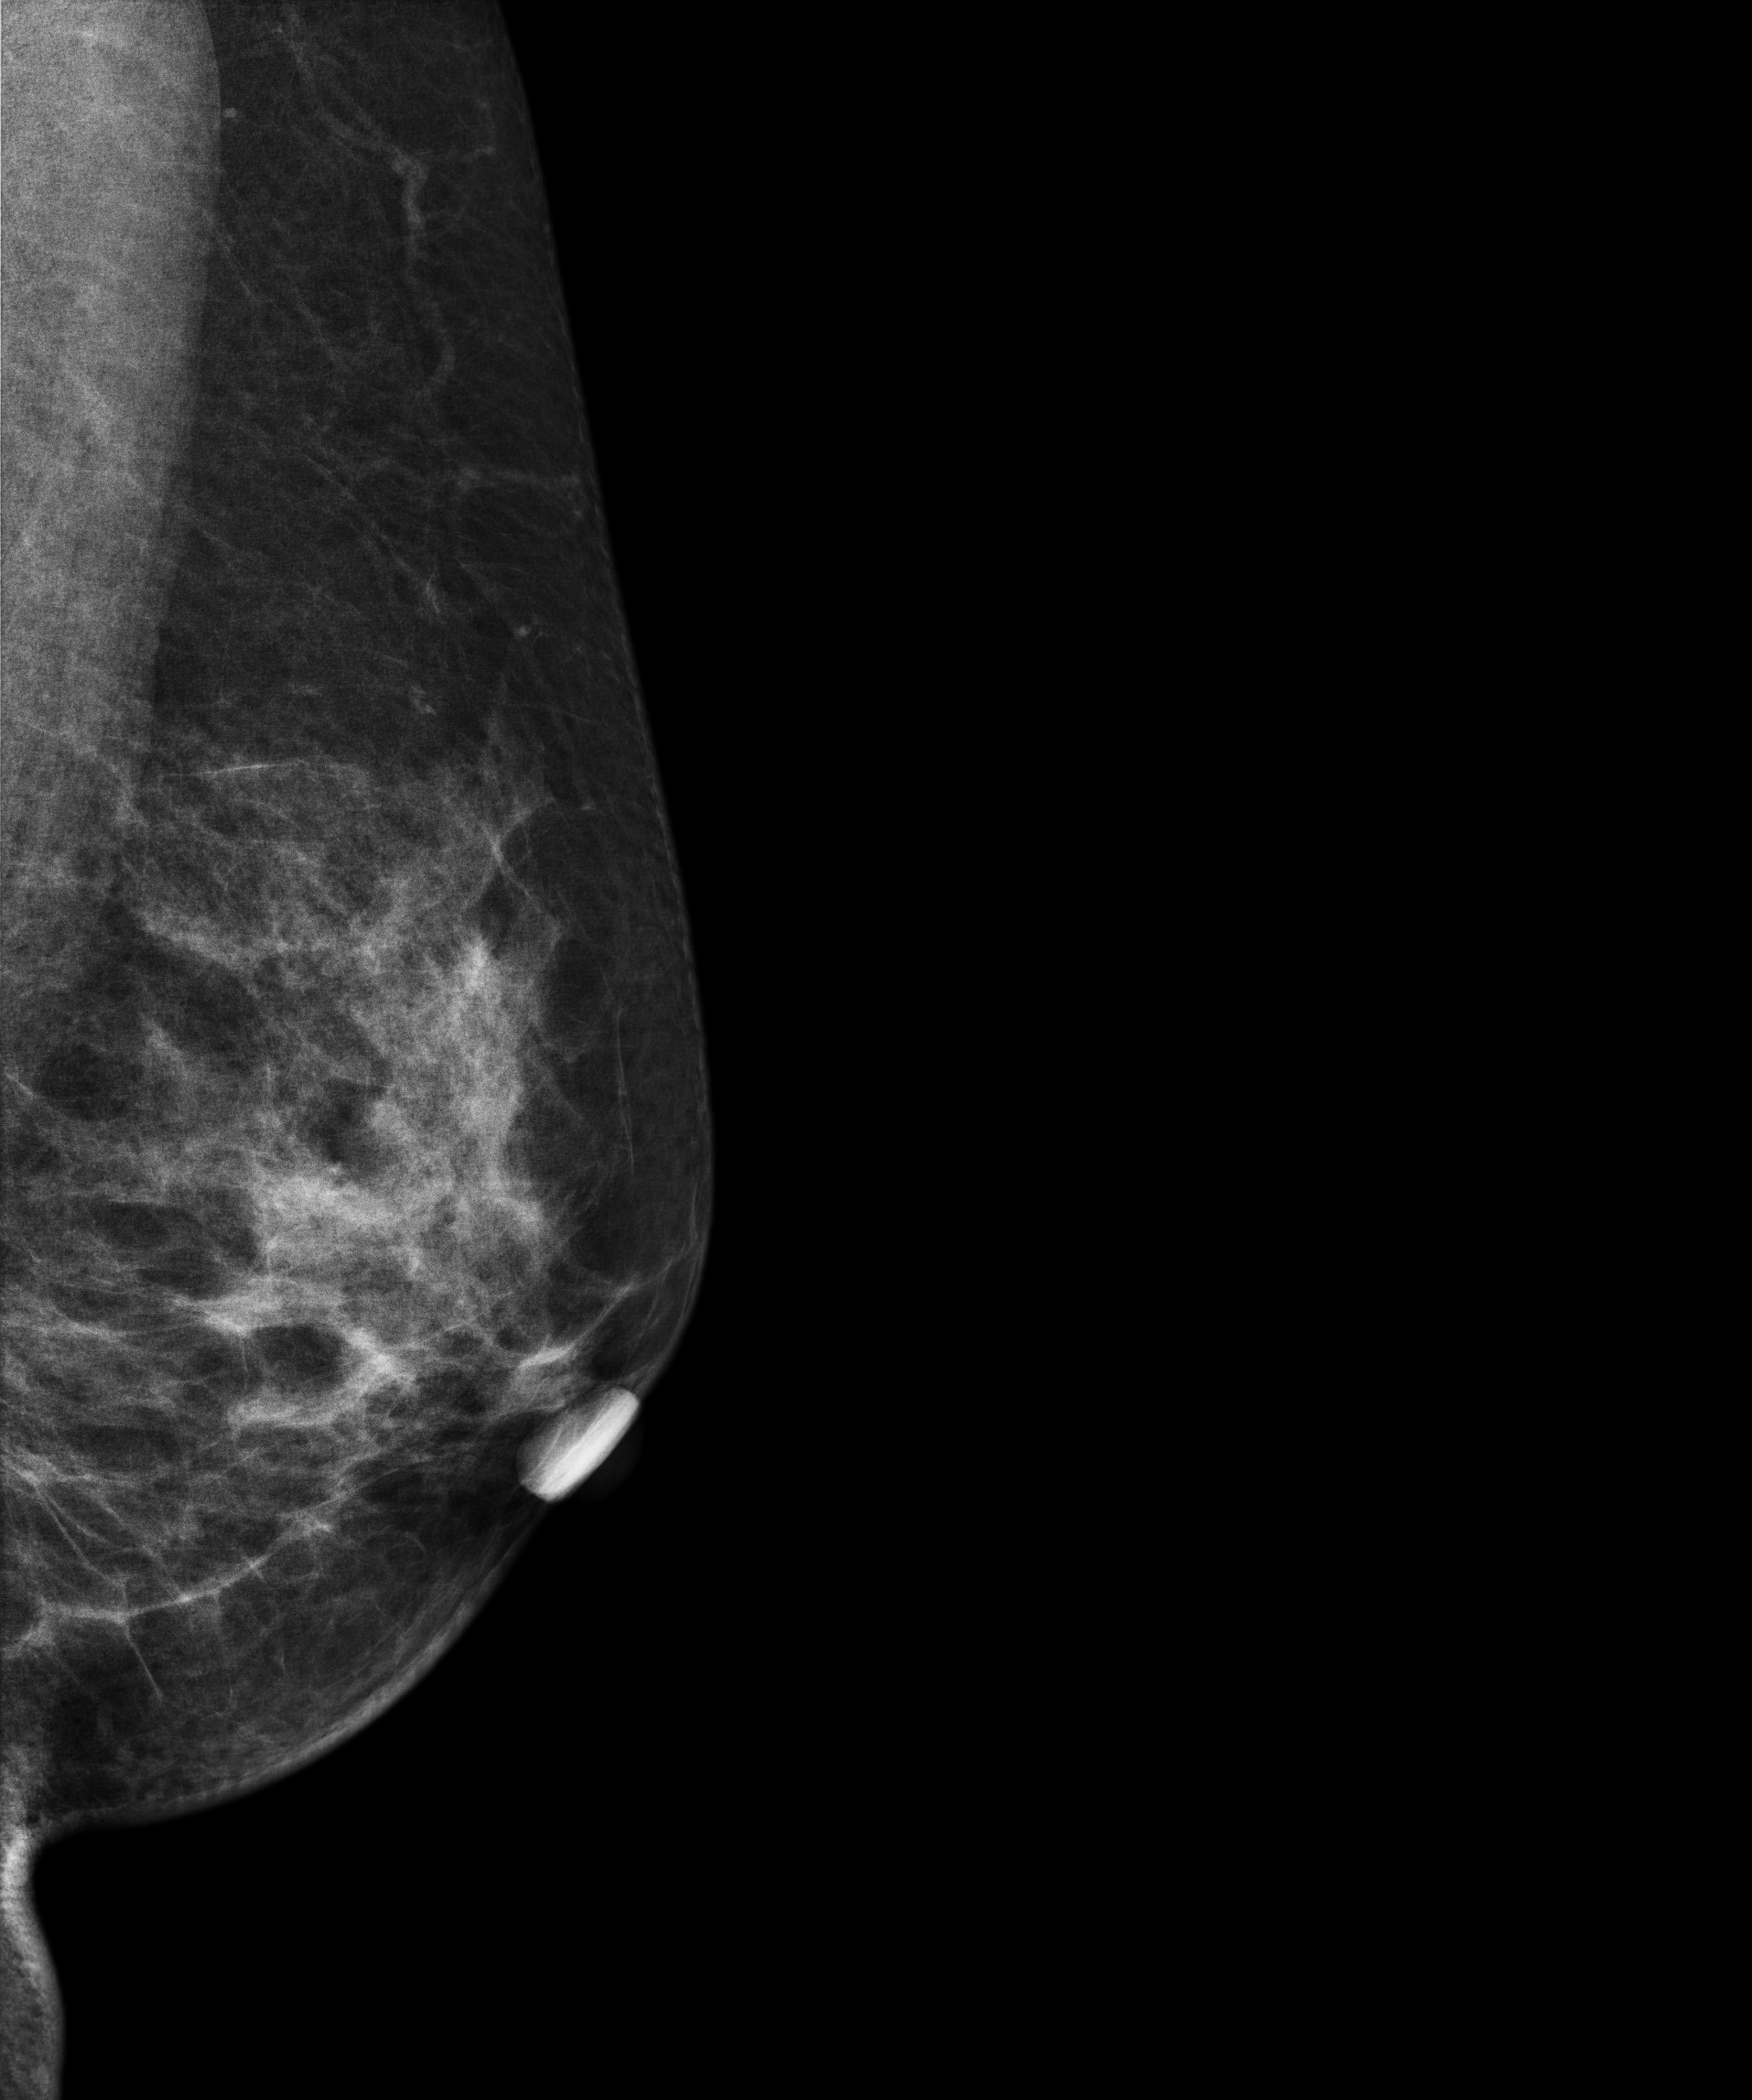
Digital mammography. Left breast, medio-lateral oblique projection. 47 y/o patient.
Contralateral breast — no documented abnormality on this side.